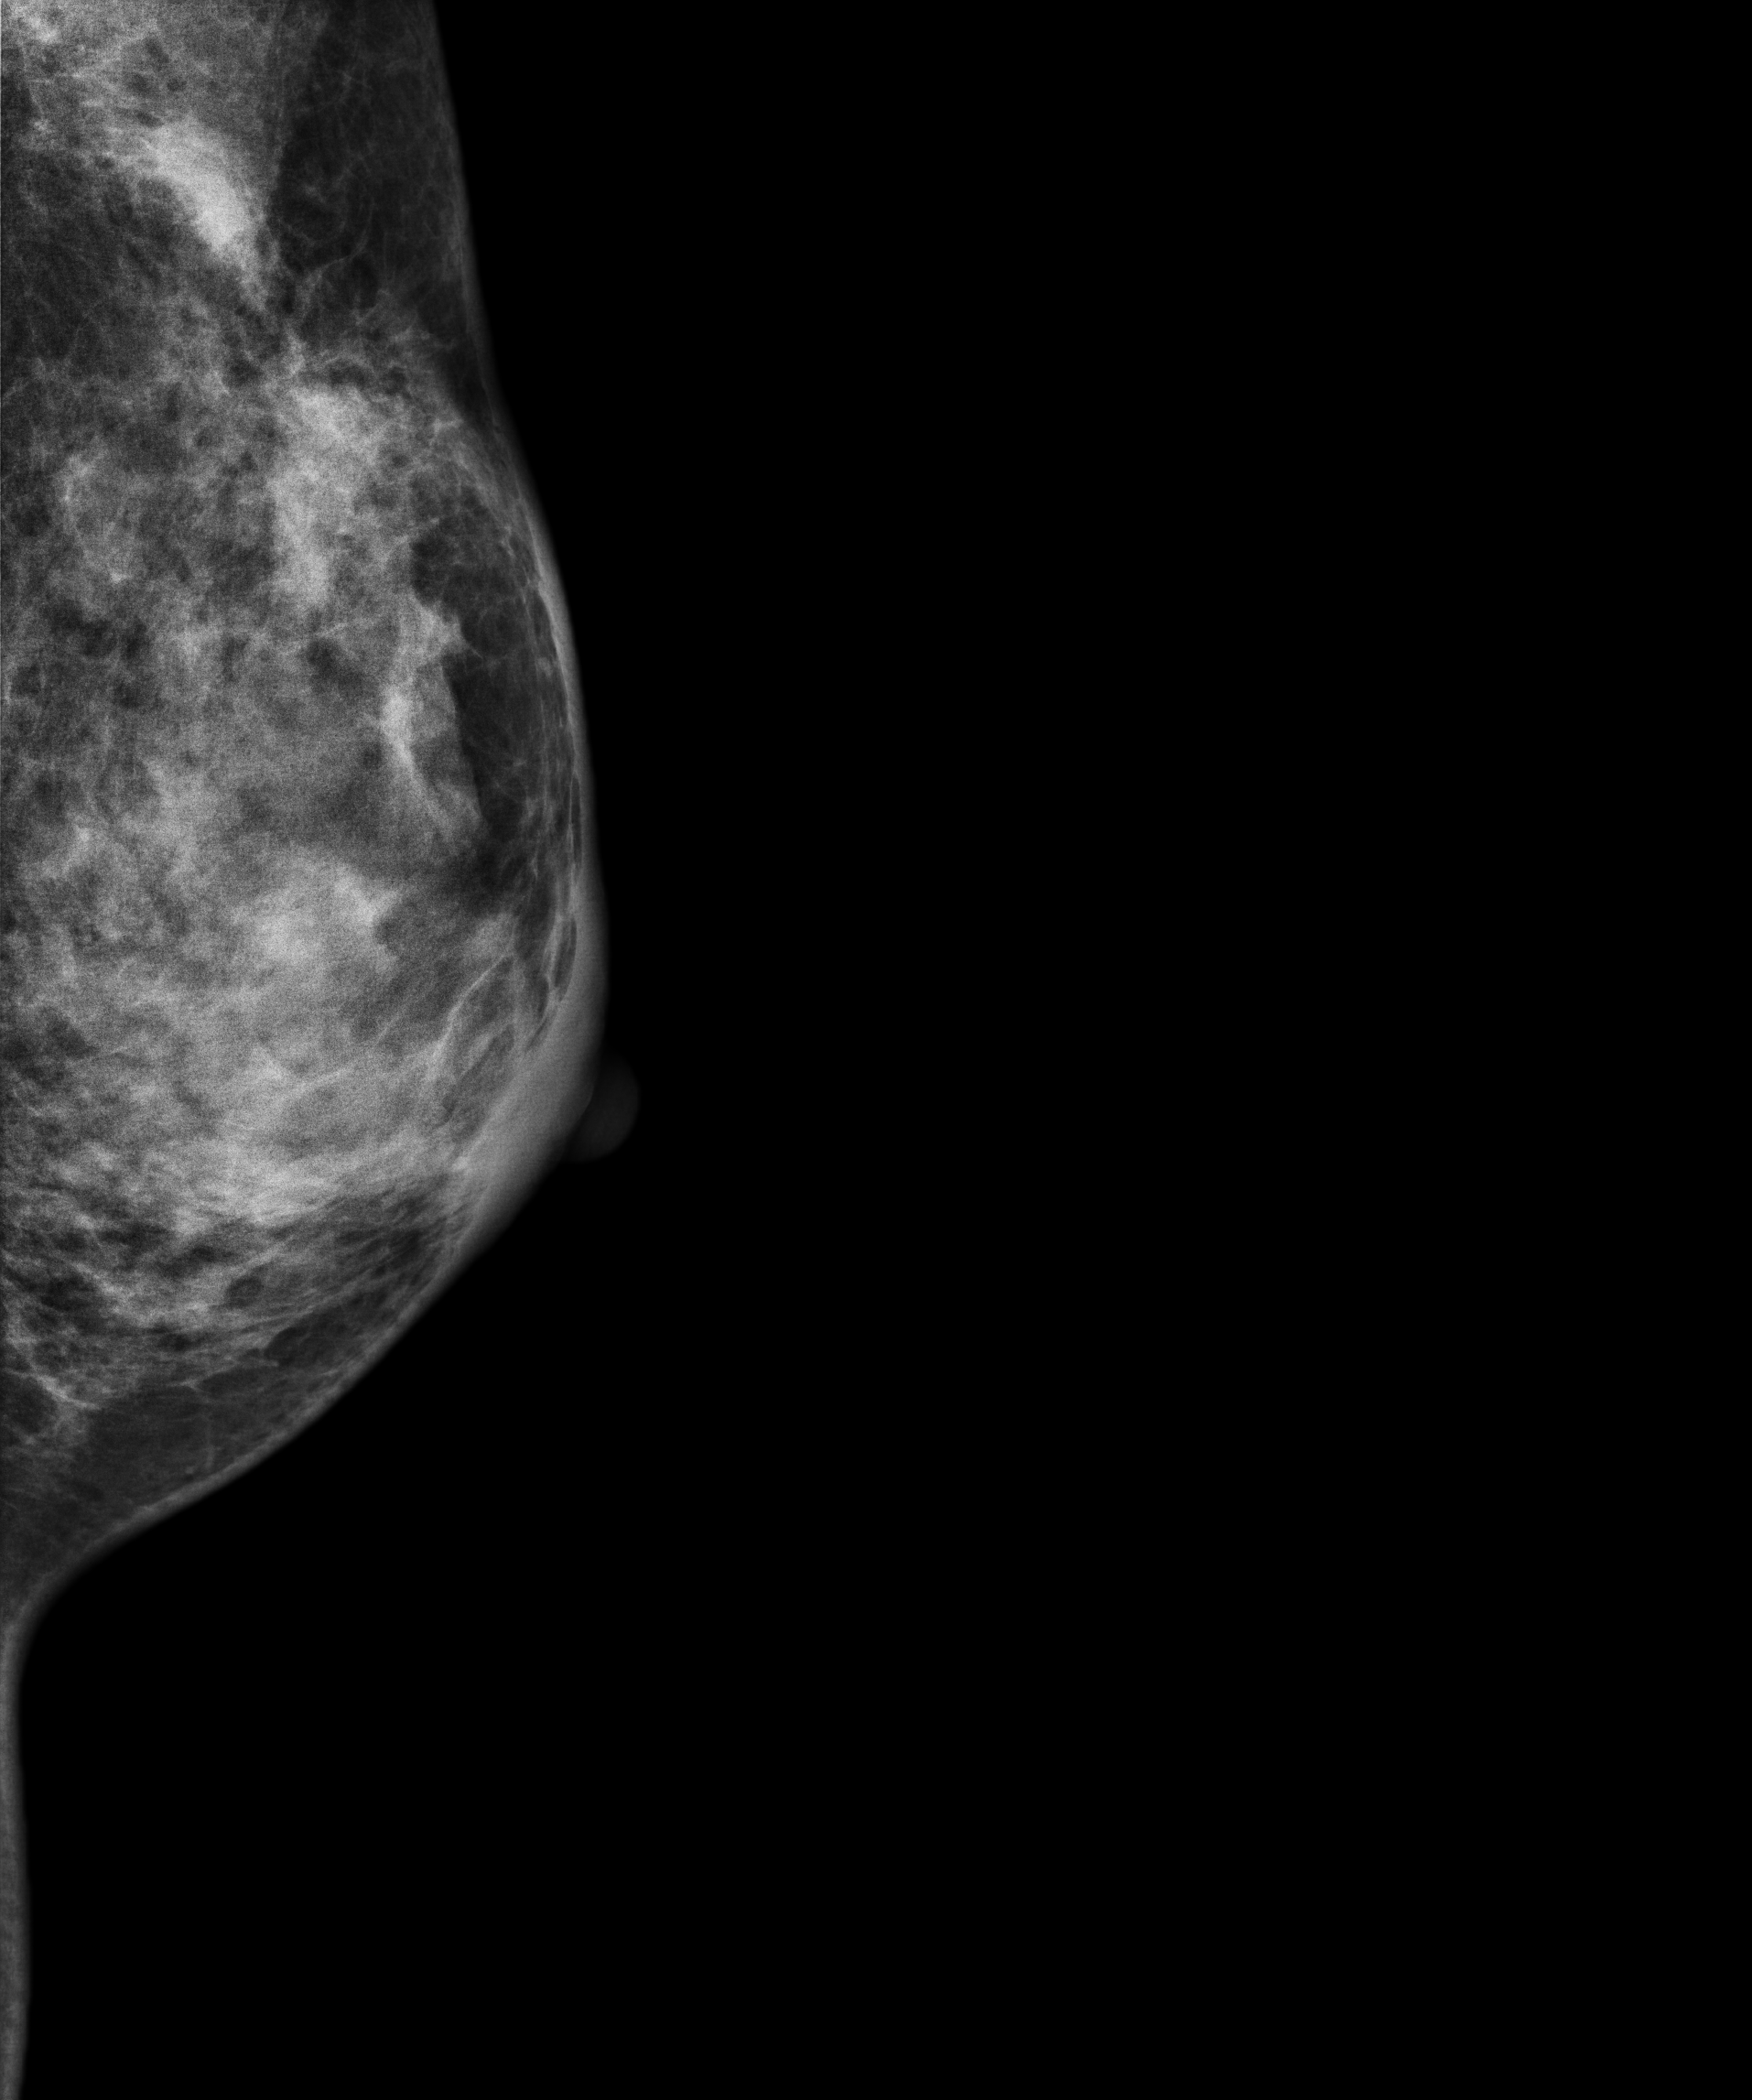
Mammogram, left breast, medio-lateral oblique view. 35-year-old patient.
This breast has a mass, histologically confirmed malignant. Molecular subtype: triple-negative.